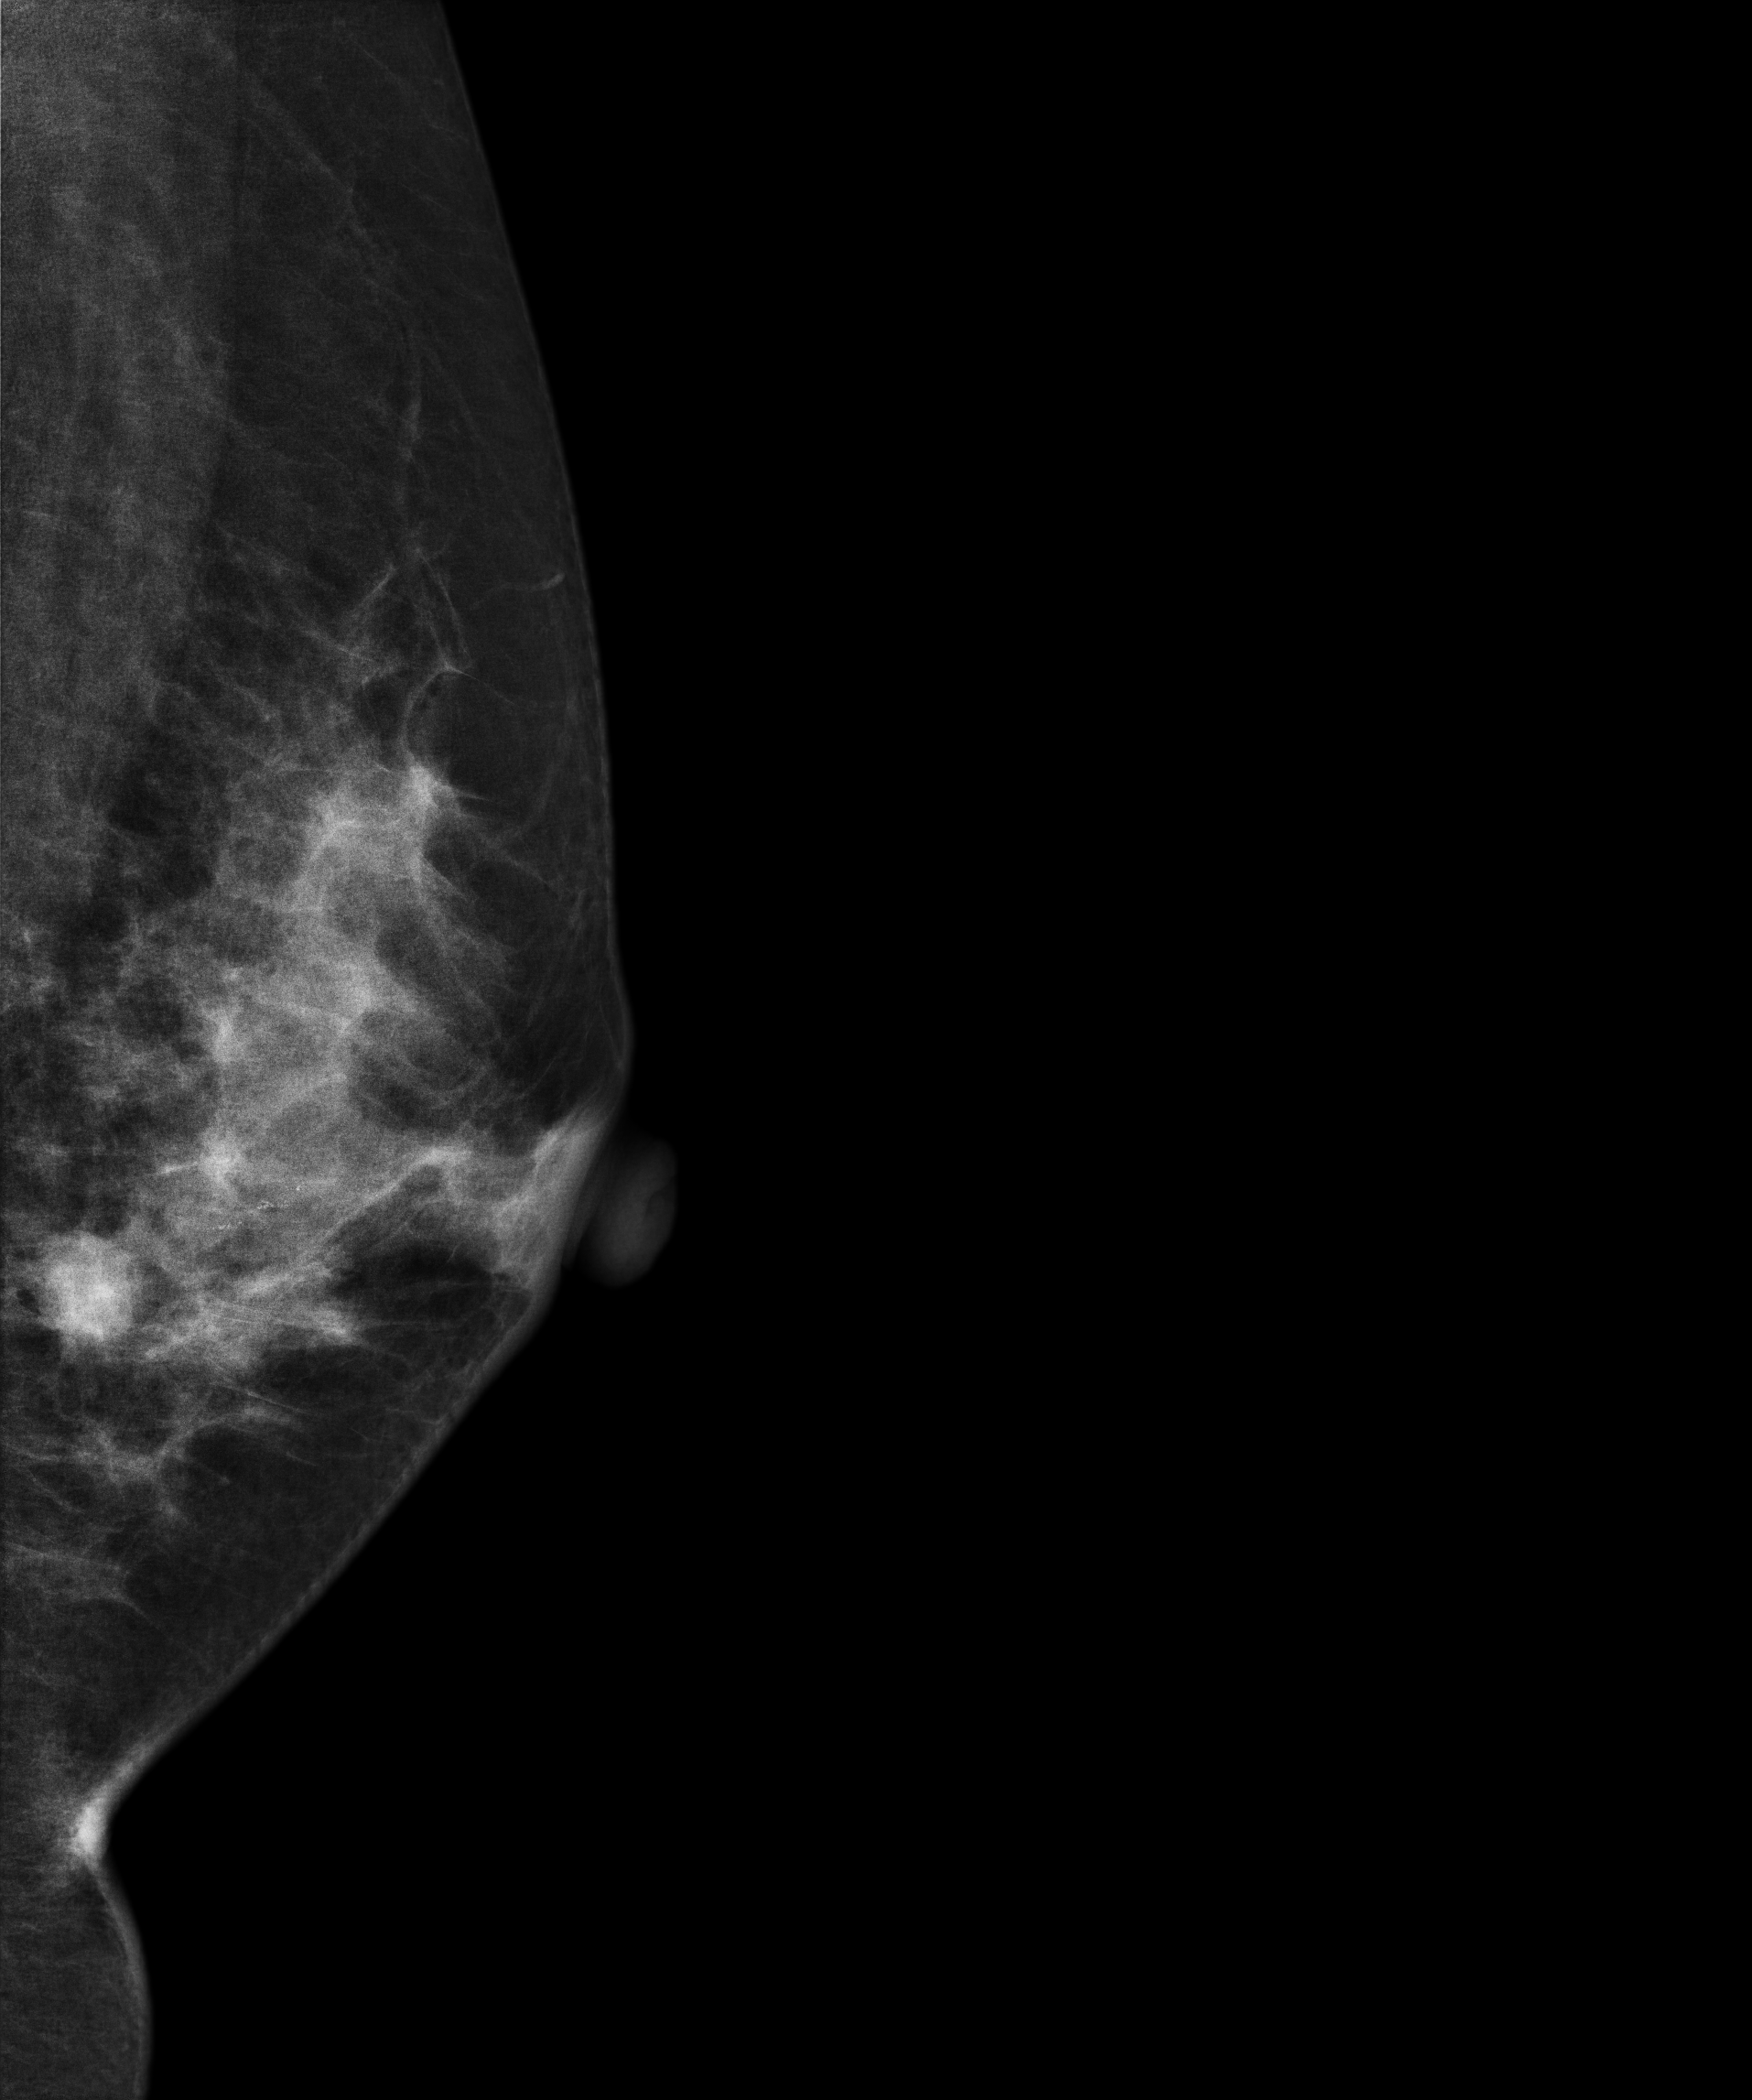
Digital mammography. Left breast, MLO projection. 35 y/o patient.
This breast has a mass and calcifications, biopsy-proven malignant. Molecular subtype: HER2-enriched.